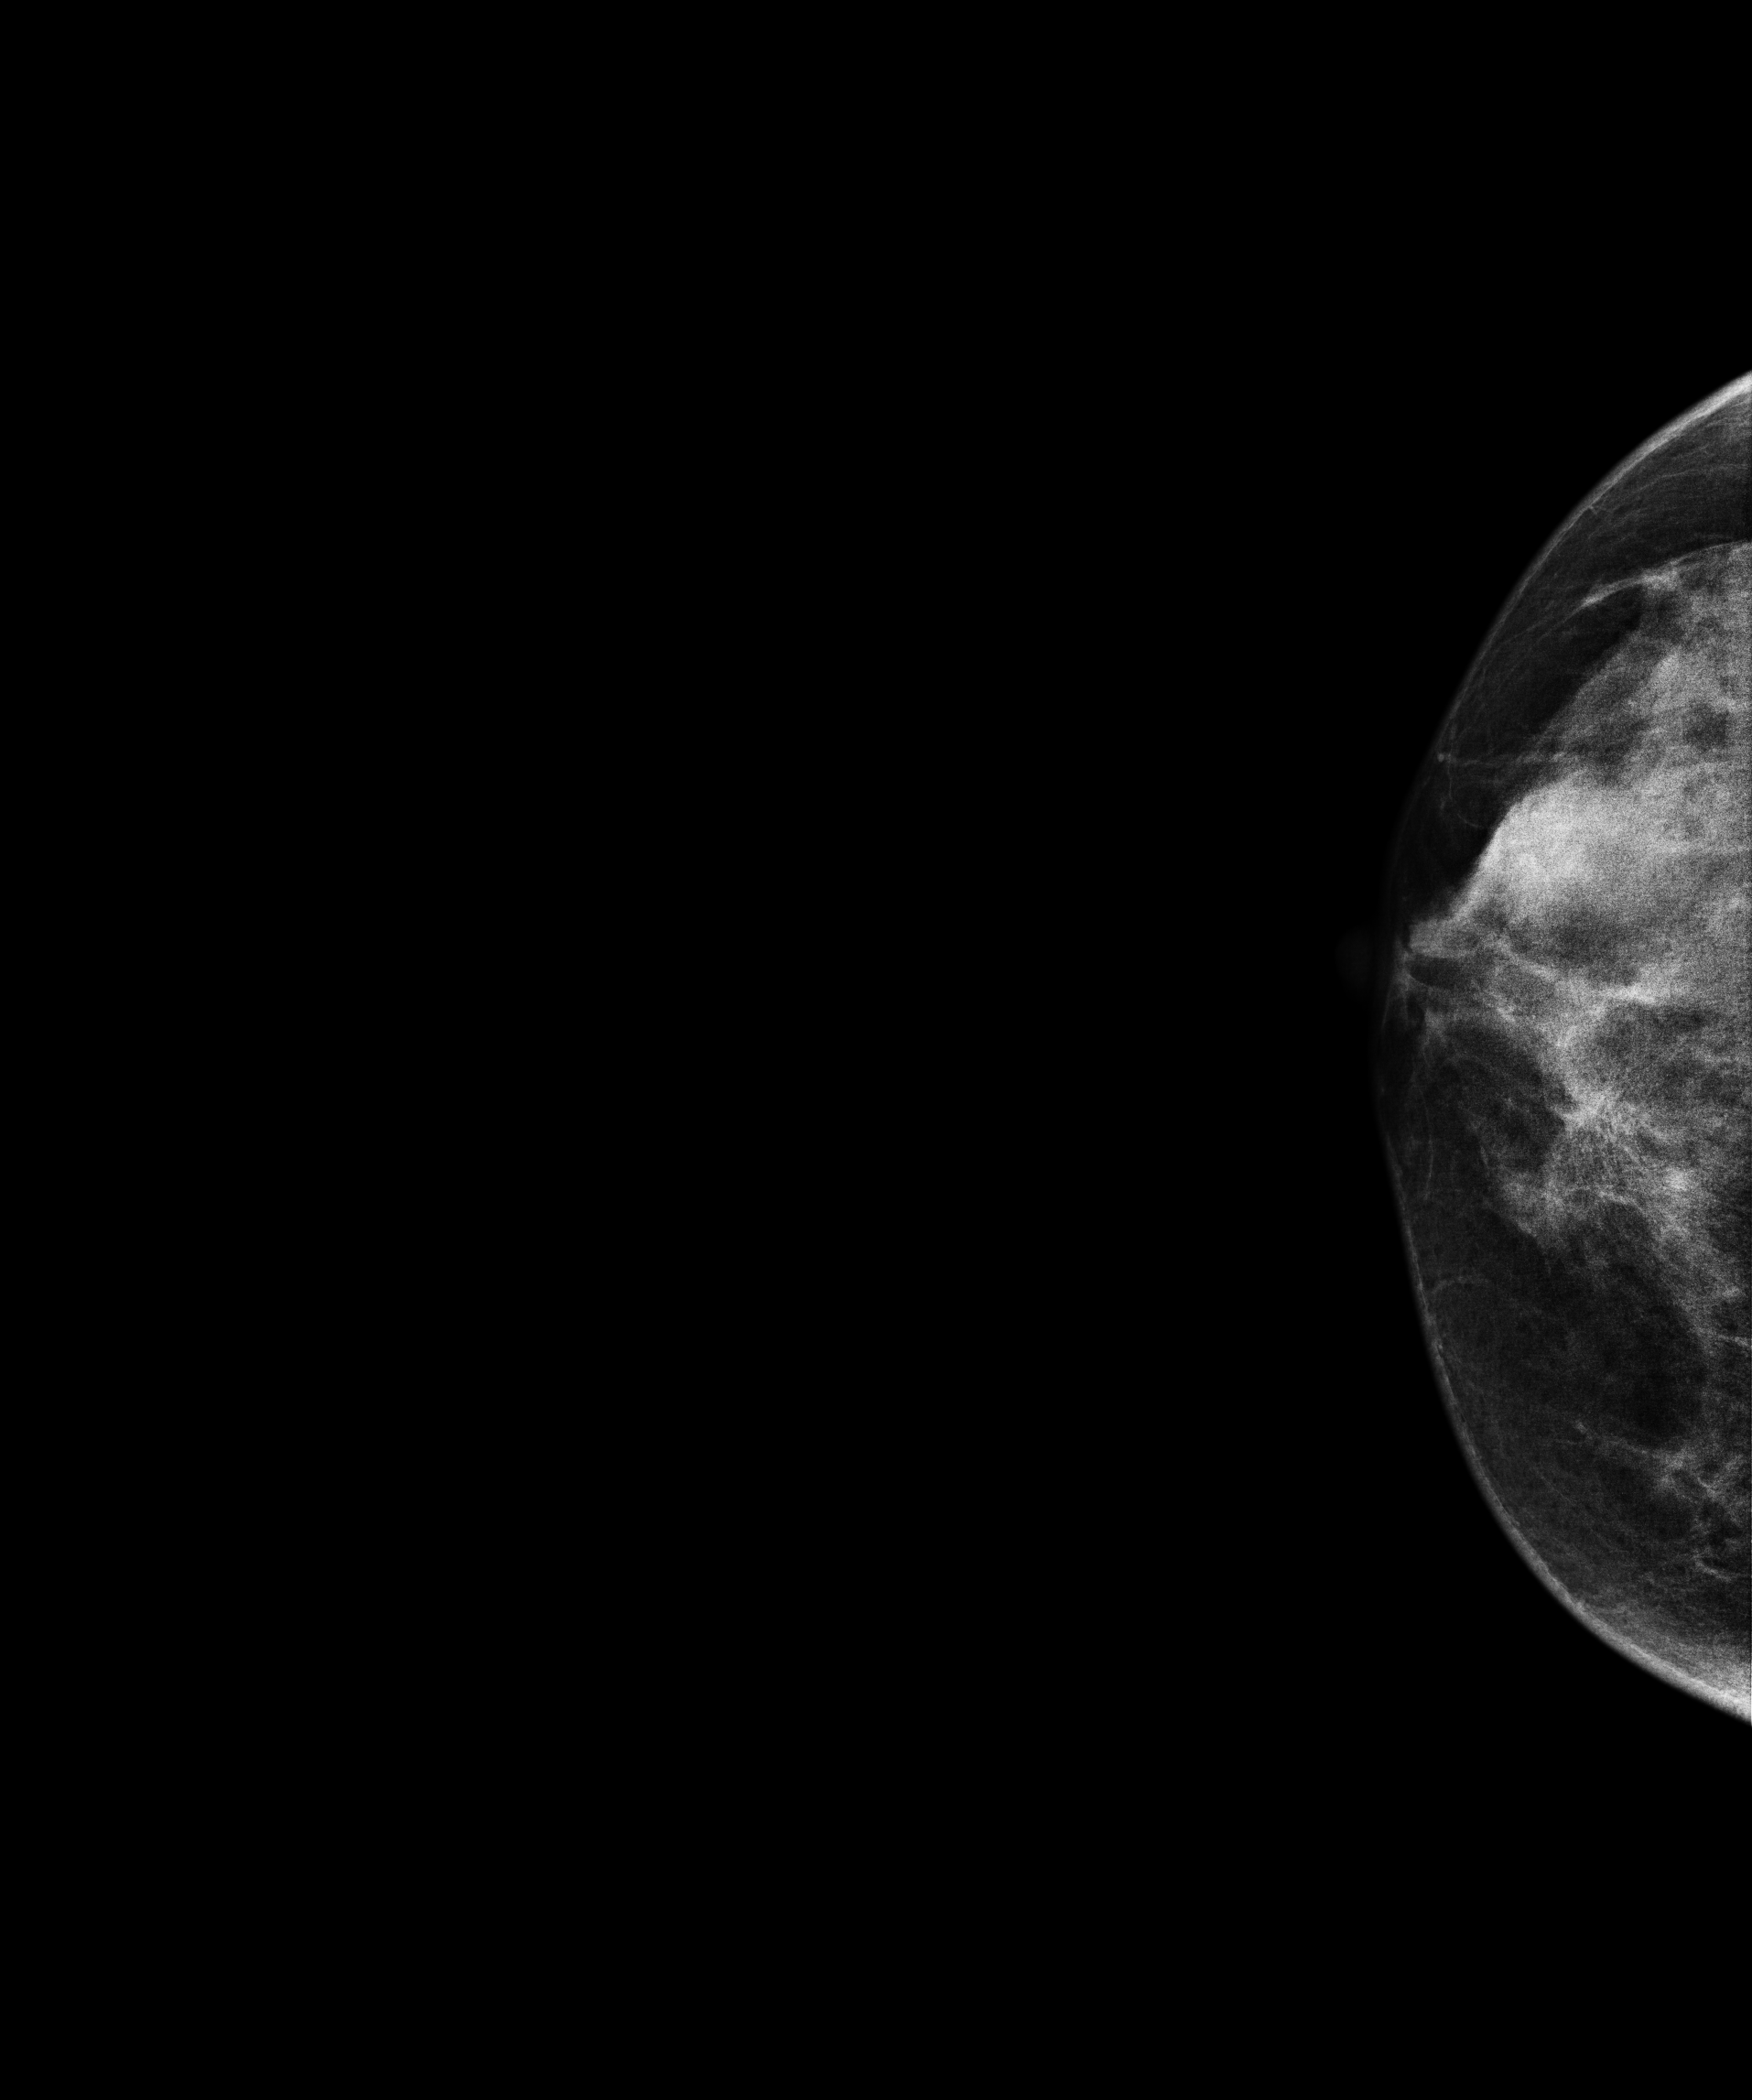
Cranio-caudal mammogram of the right breast. 32 y/o patient.
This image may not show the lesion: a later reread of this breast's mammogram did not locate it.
This breast has a mass, histologically confirmed benign.